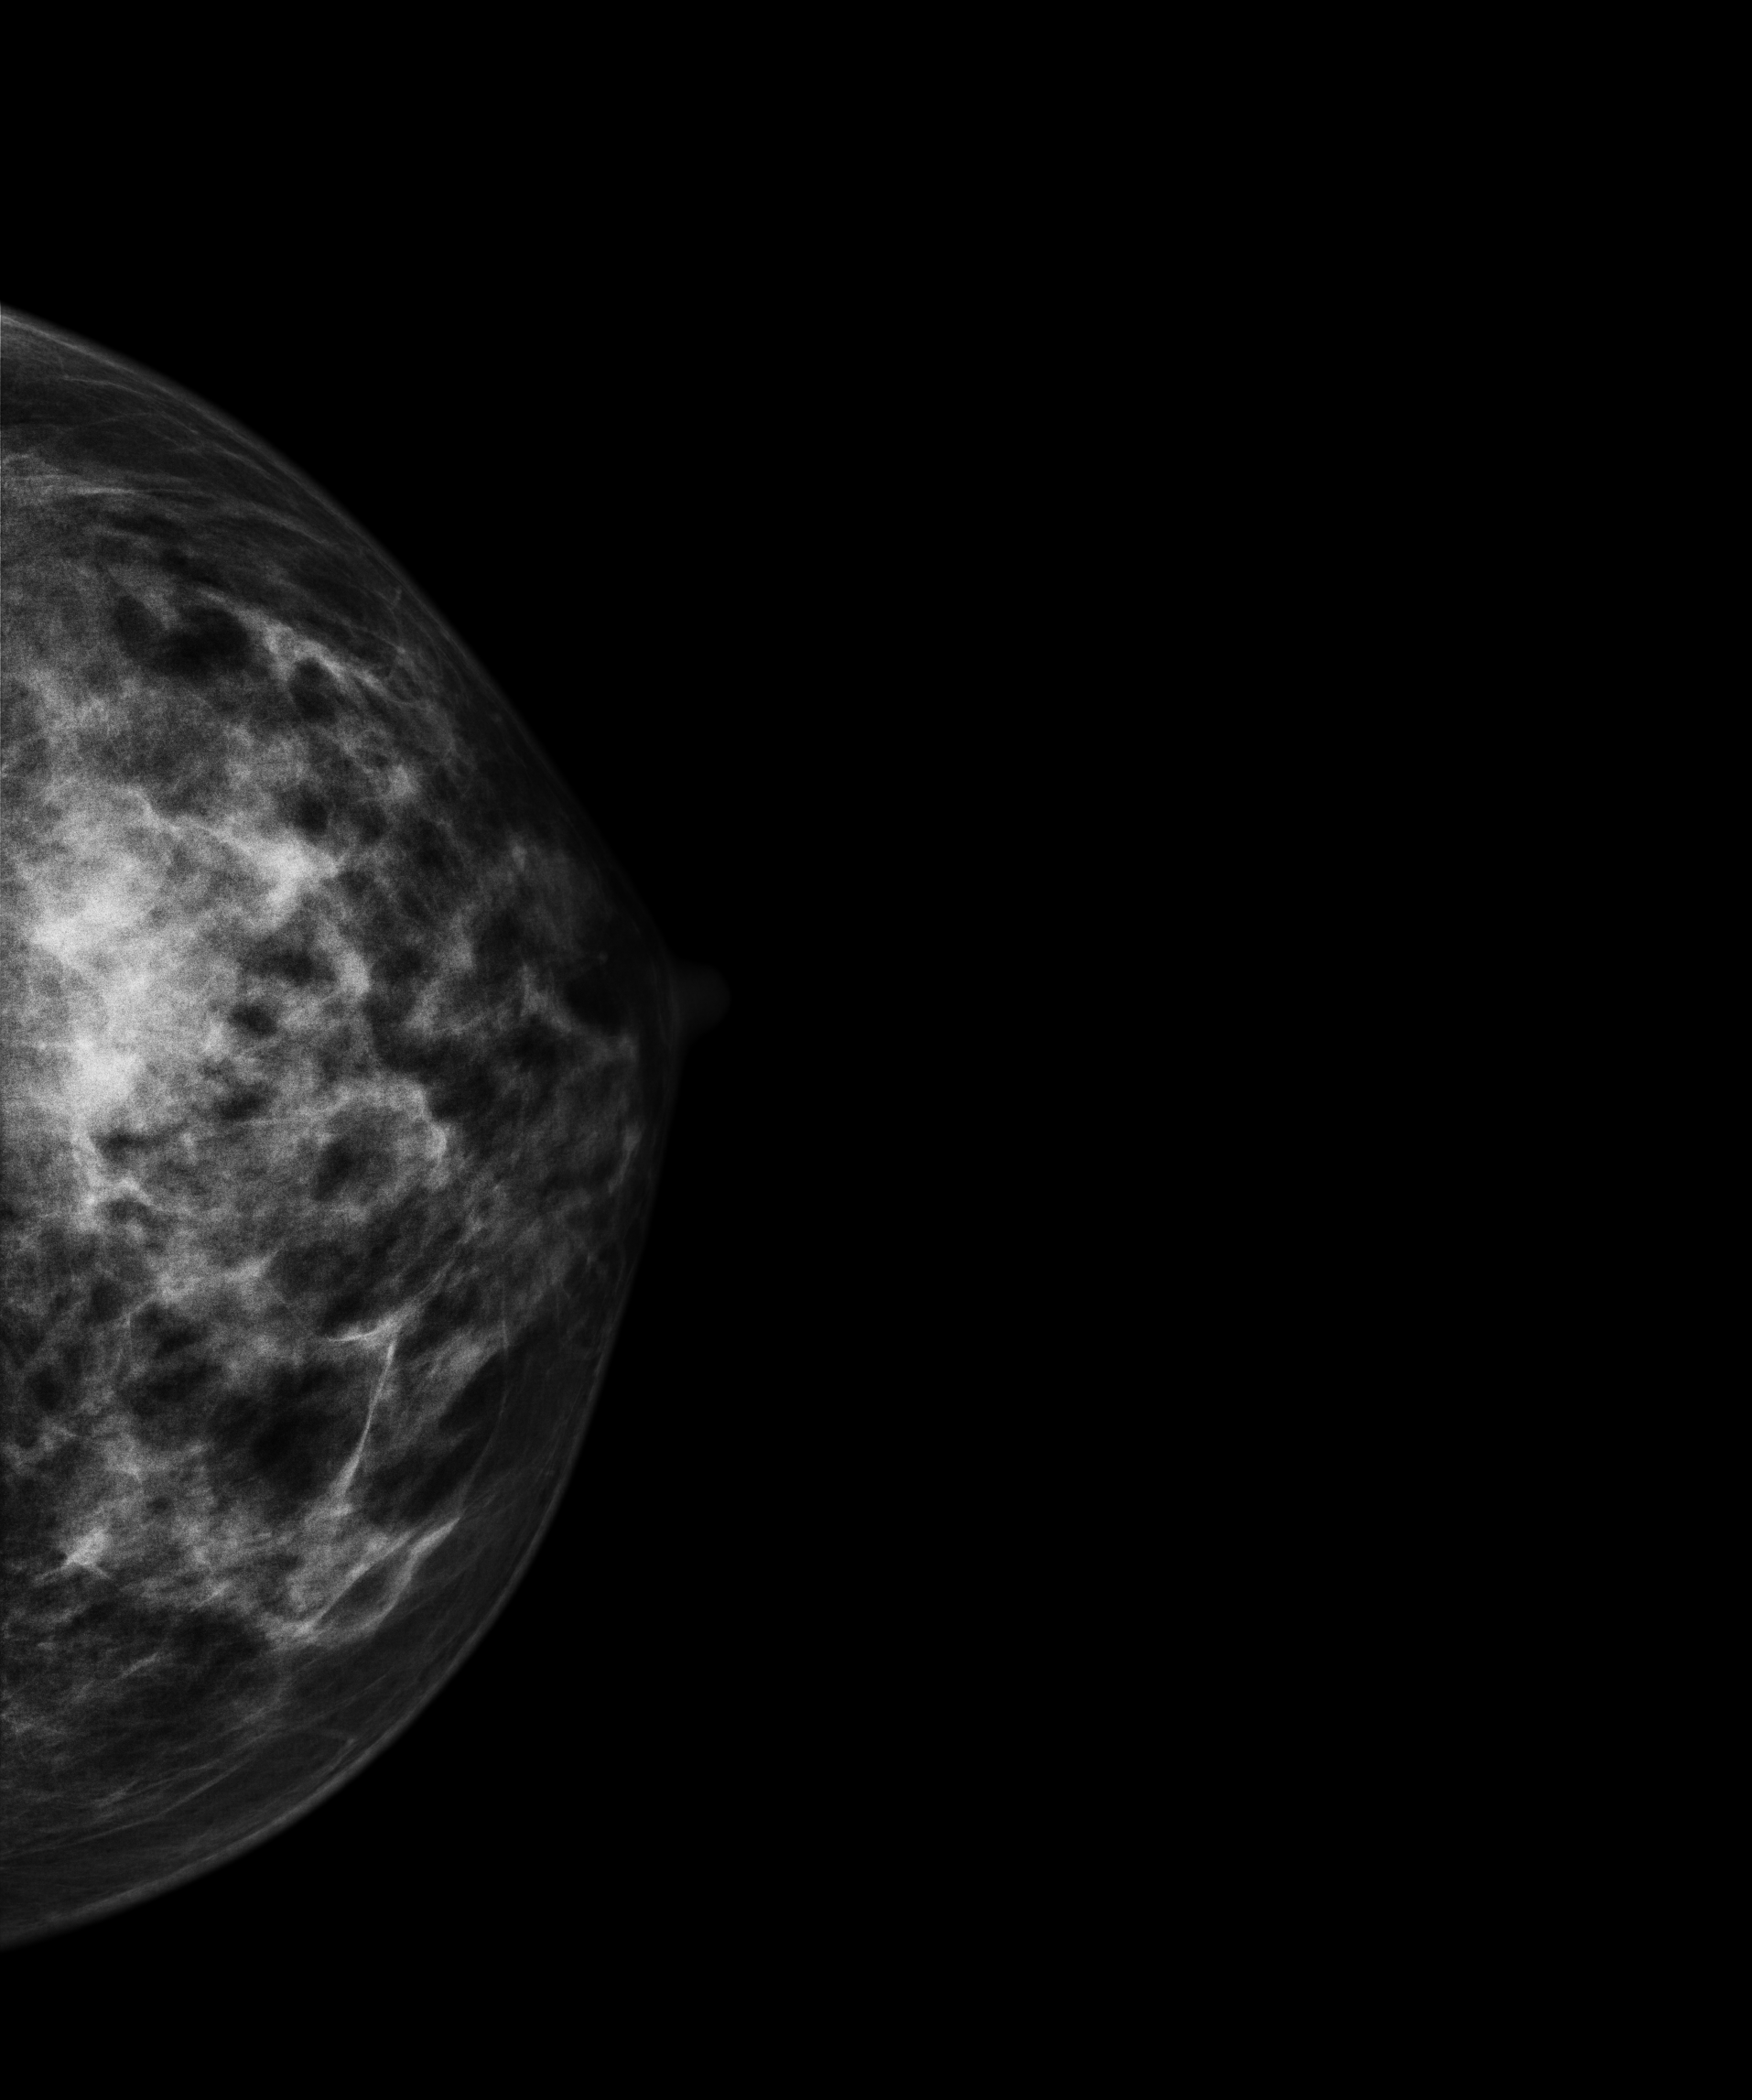
Mammogram — left cranio-caudal. Patient age 37.
This breast has a mass, histologically confirmed malignant.